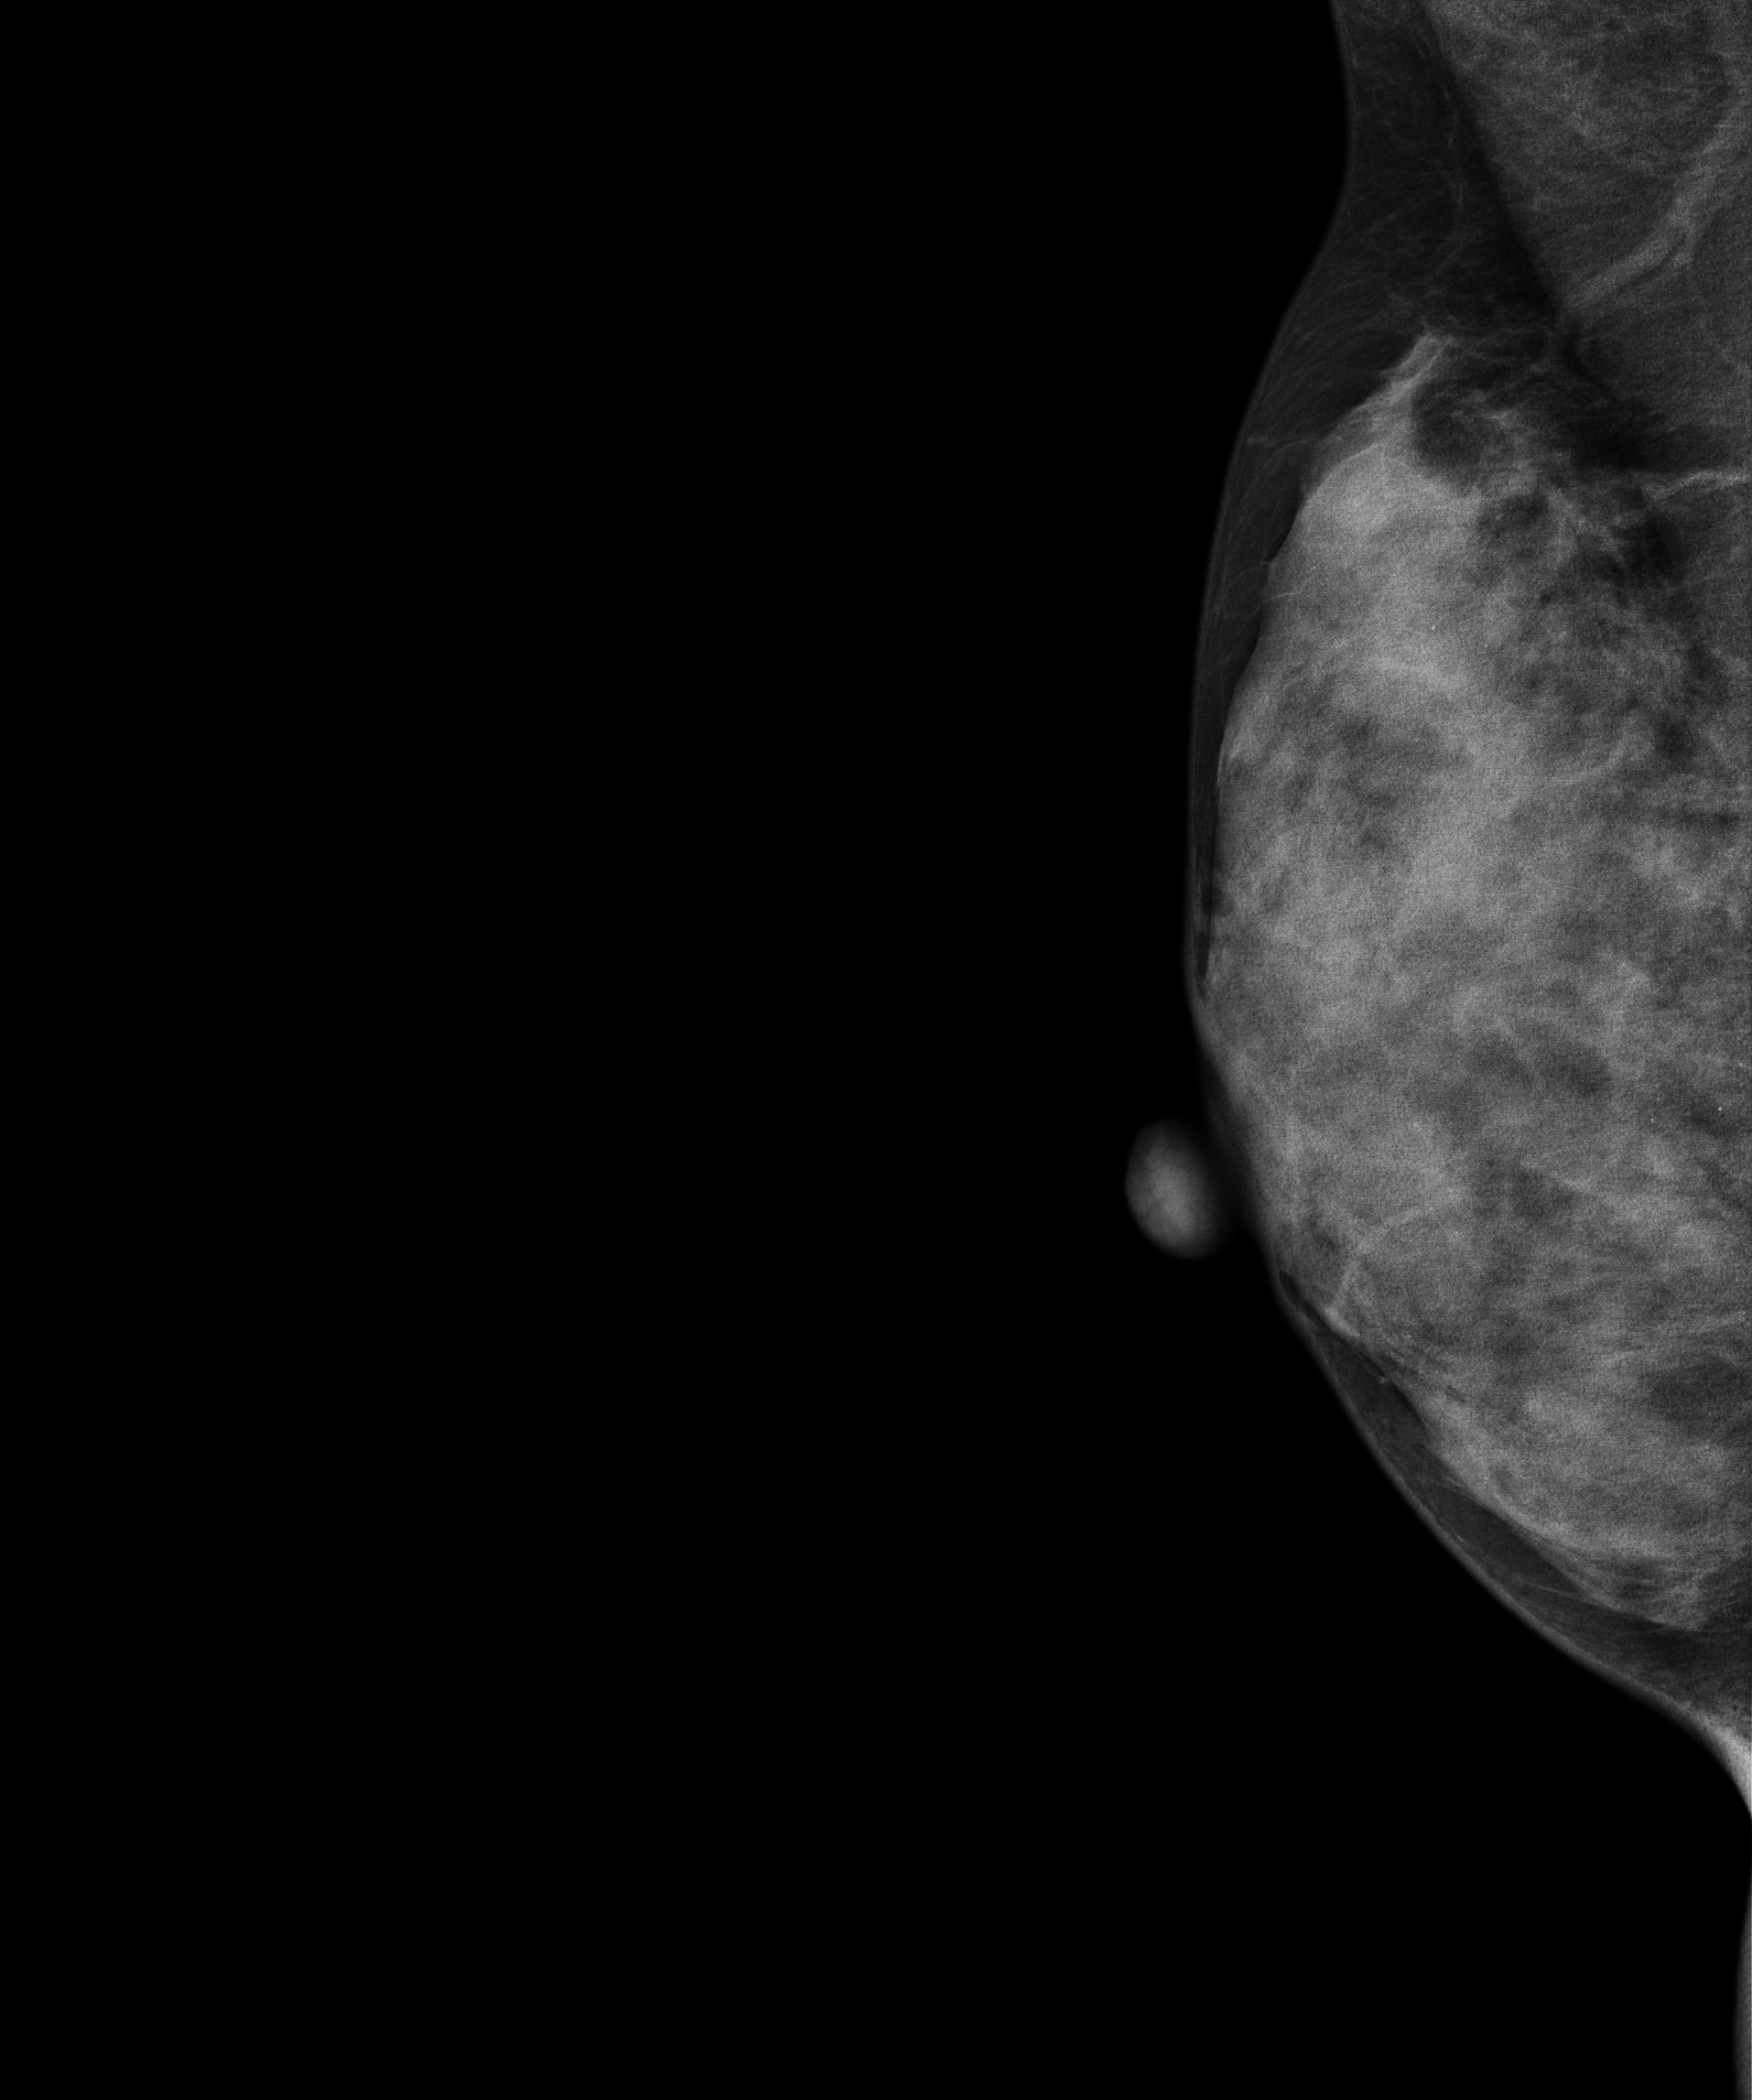
Right-breast mammogram, MLO. 31-year-old patient.
Contralateral breast — no documented abnormality on this side.